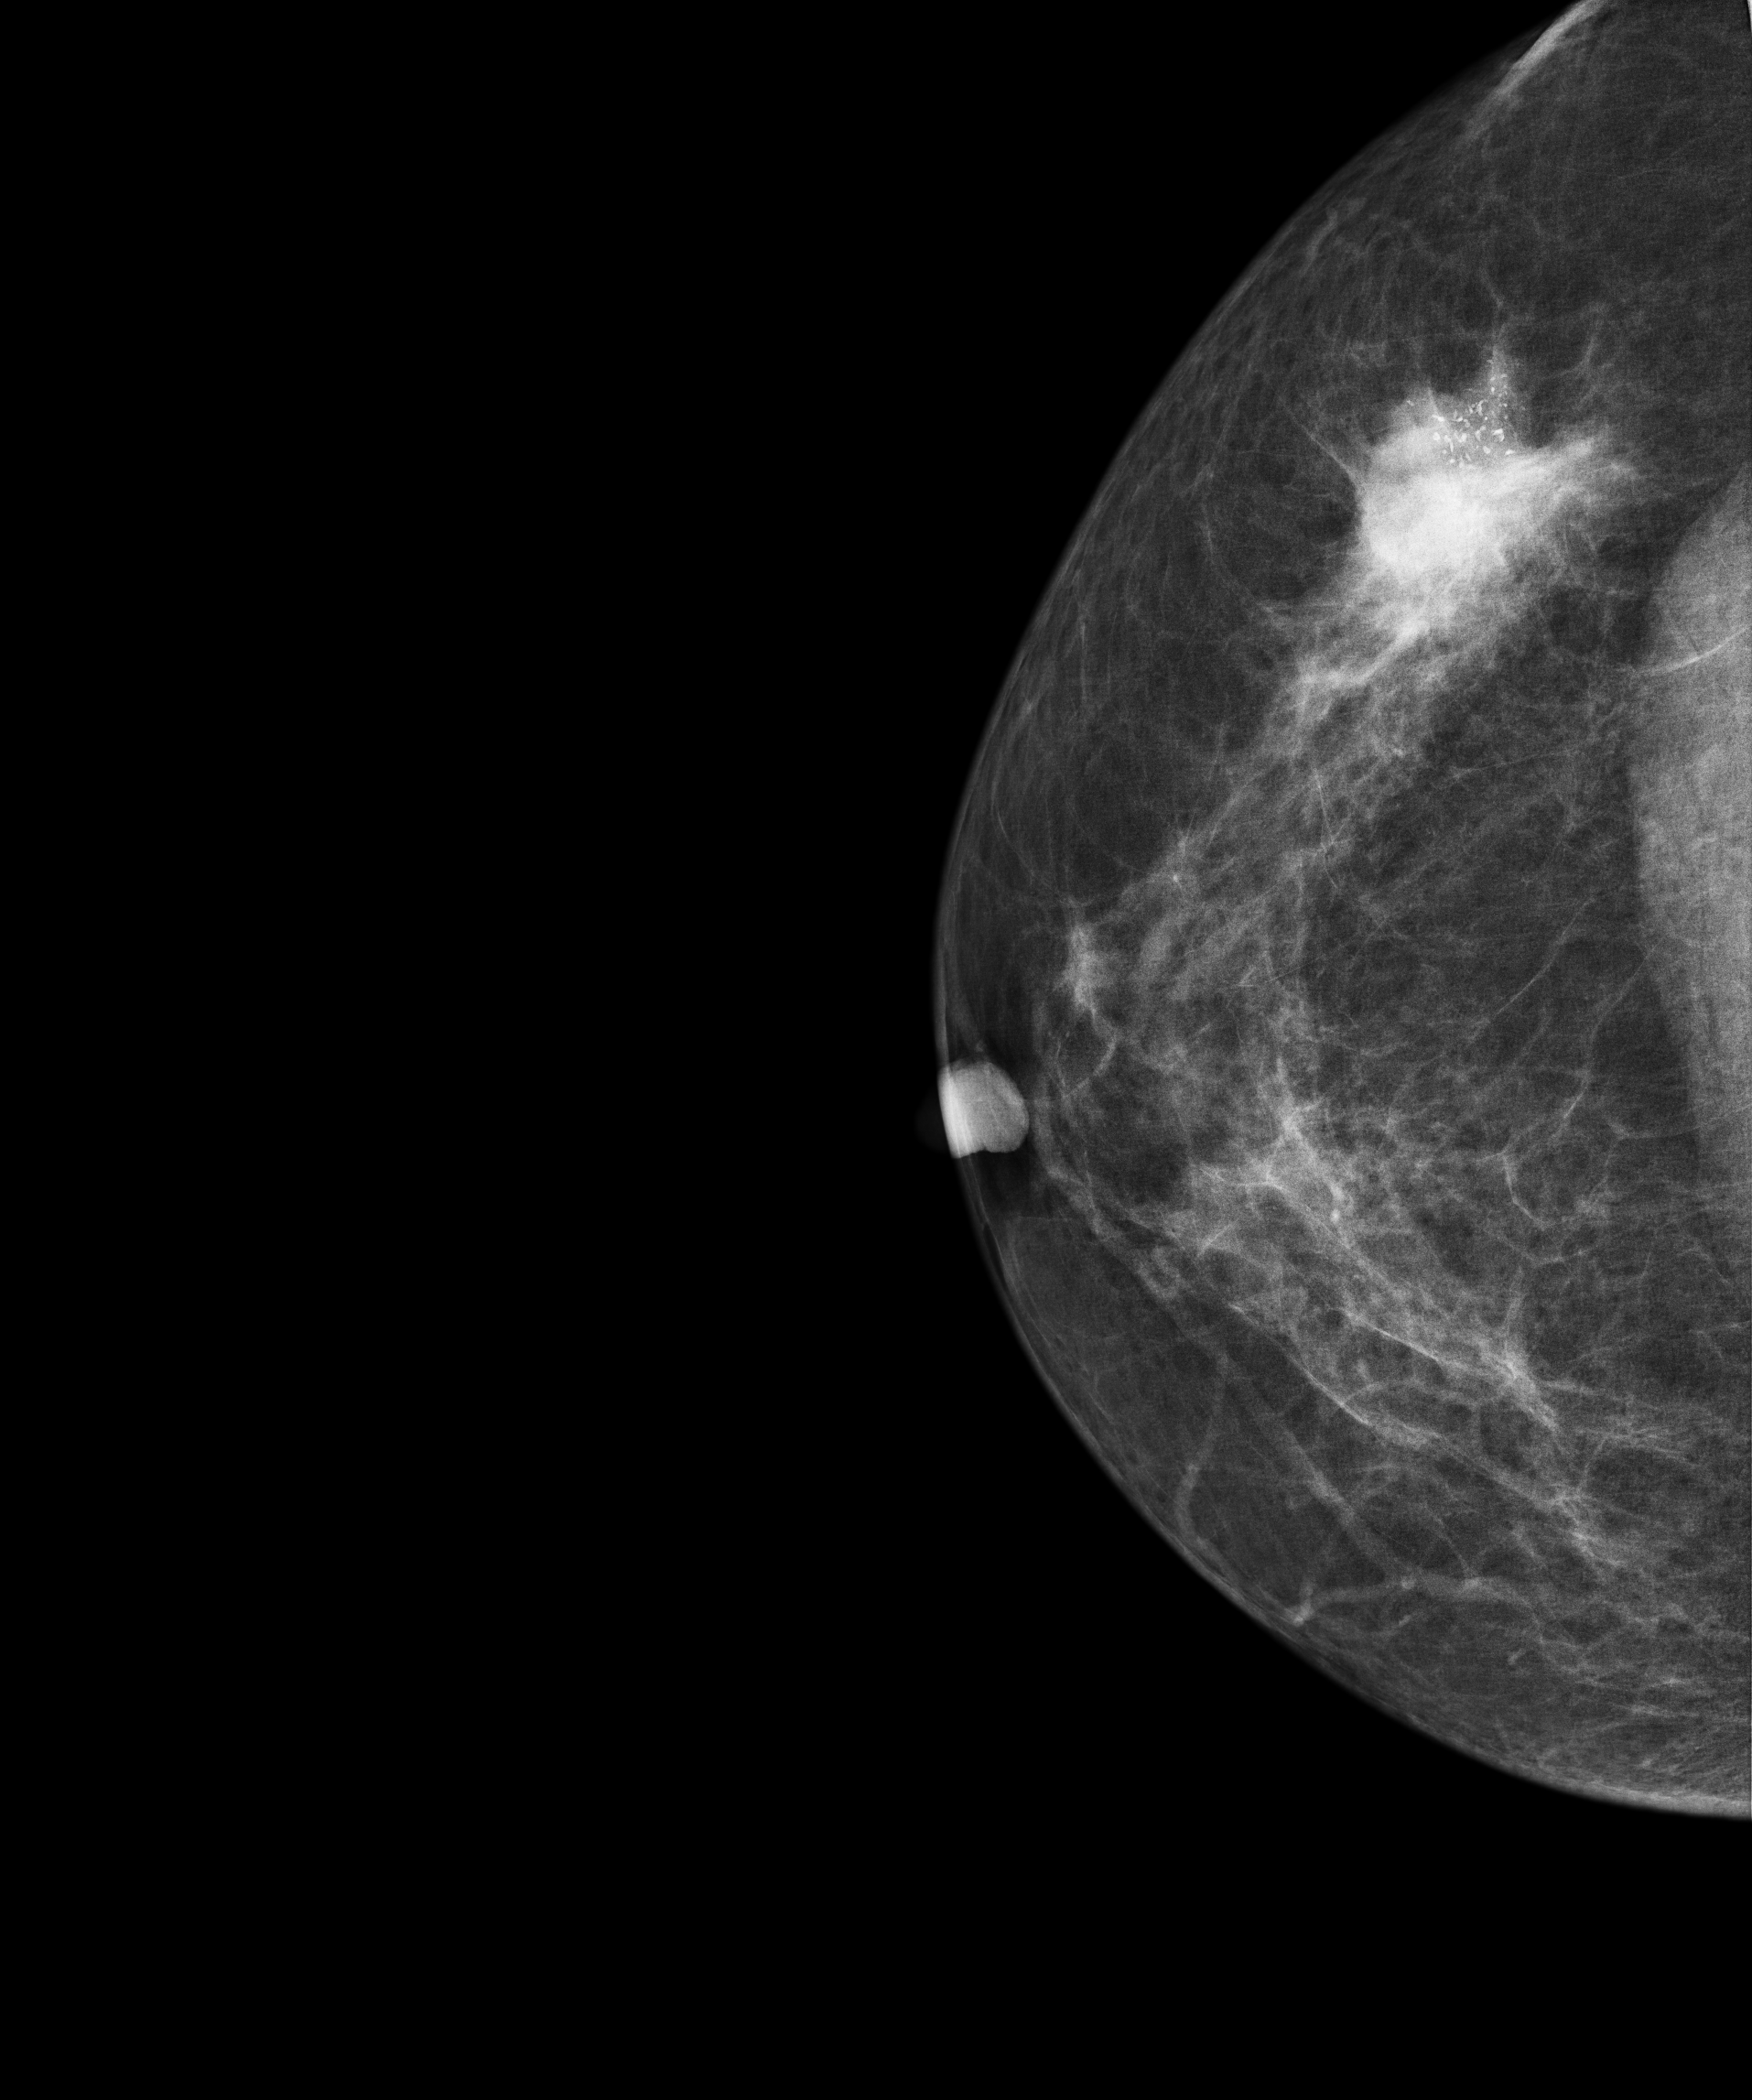
Mammogram — right CC. Patient age 55.
This breast has a mass and calcifications, biopsy-confirmed malignant. Molecular subtype: triple-negative.